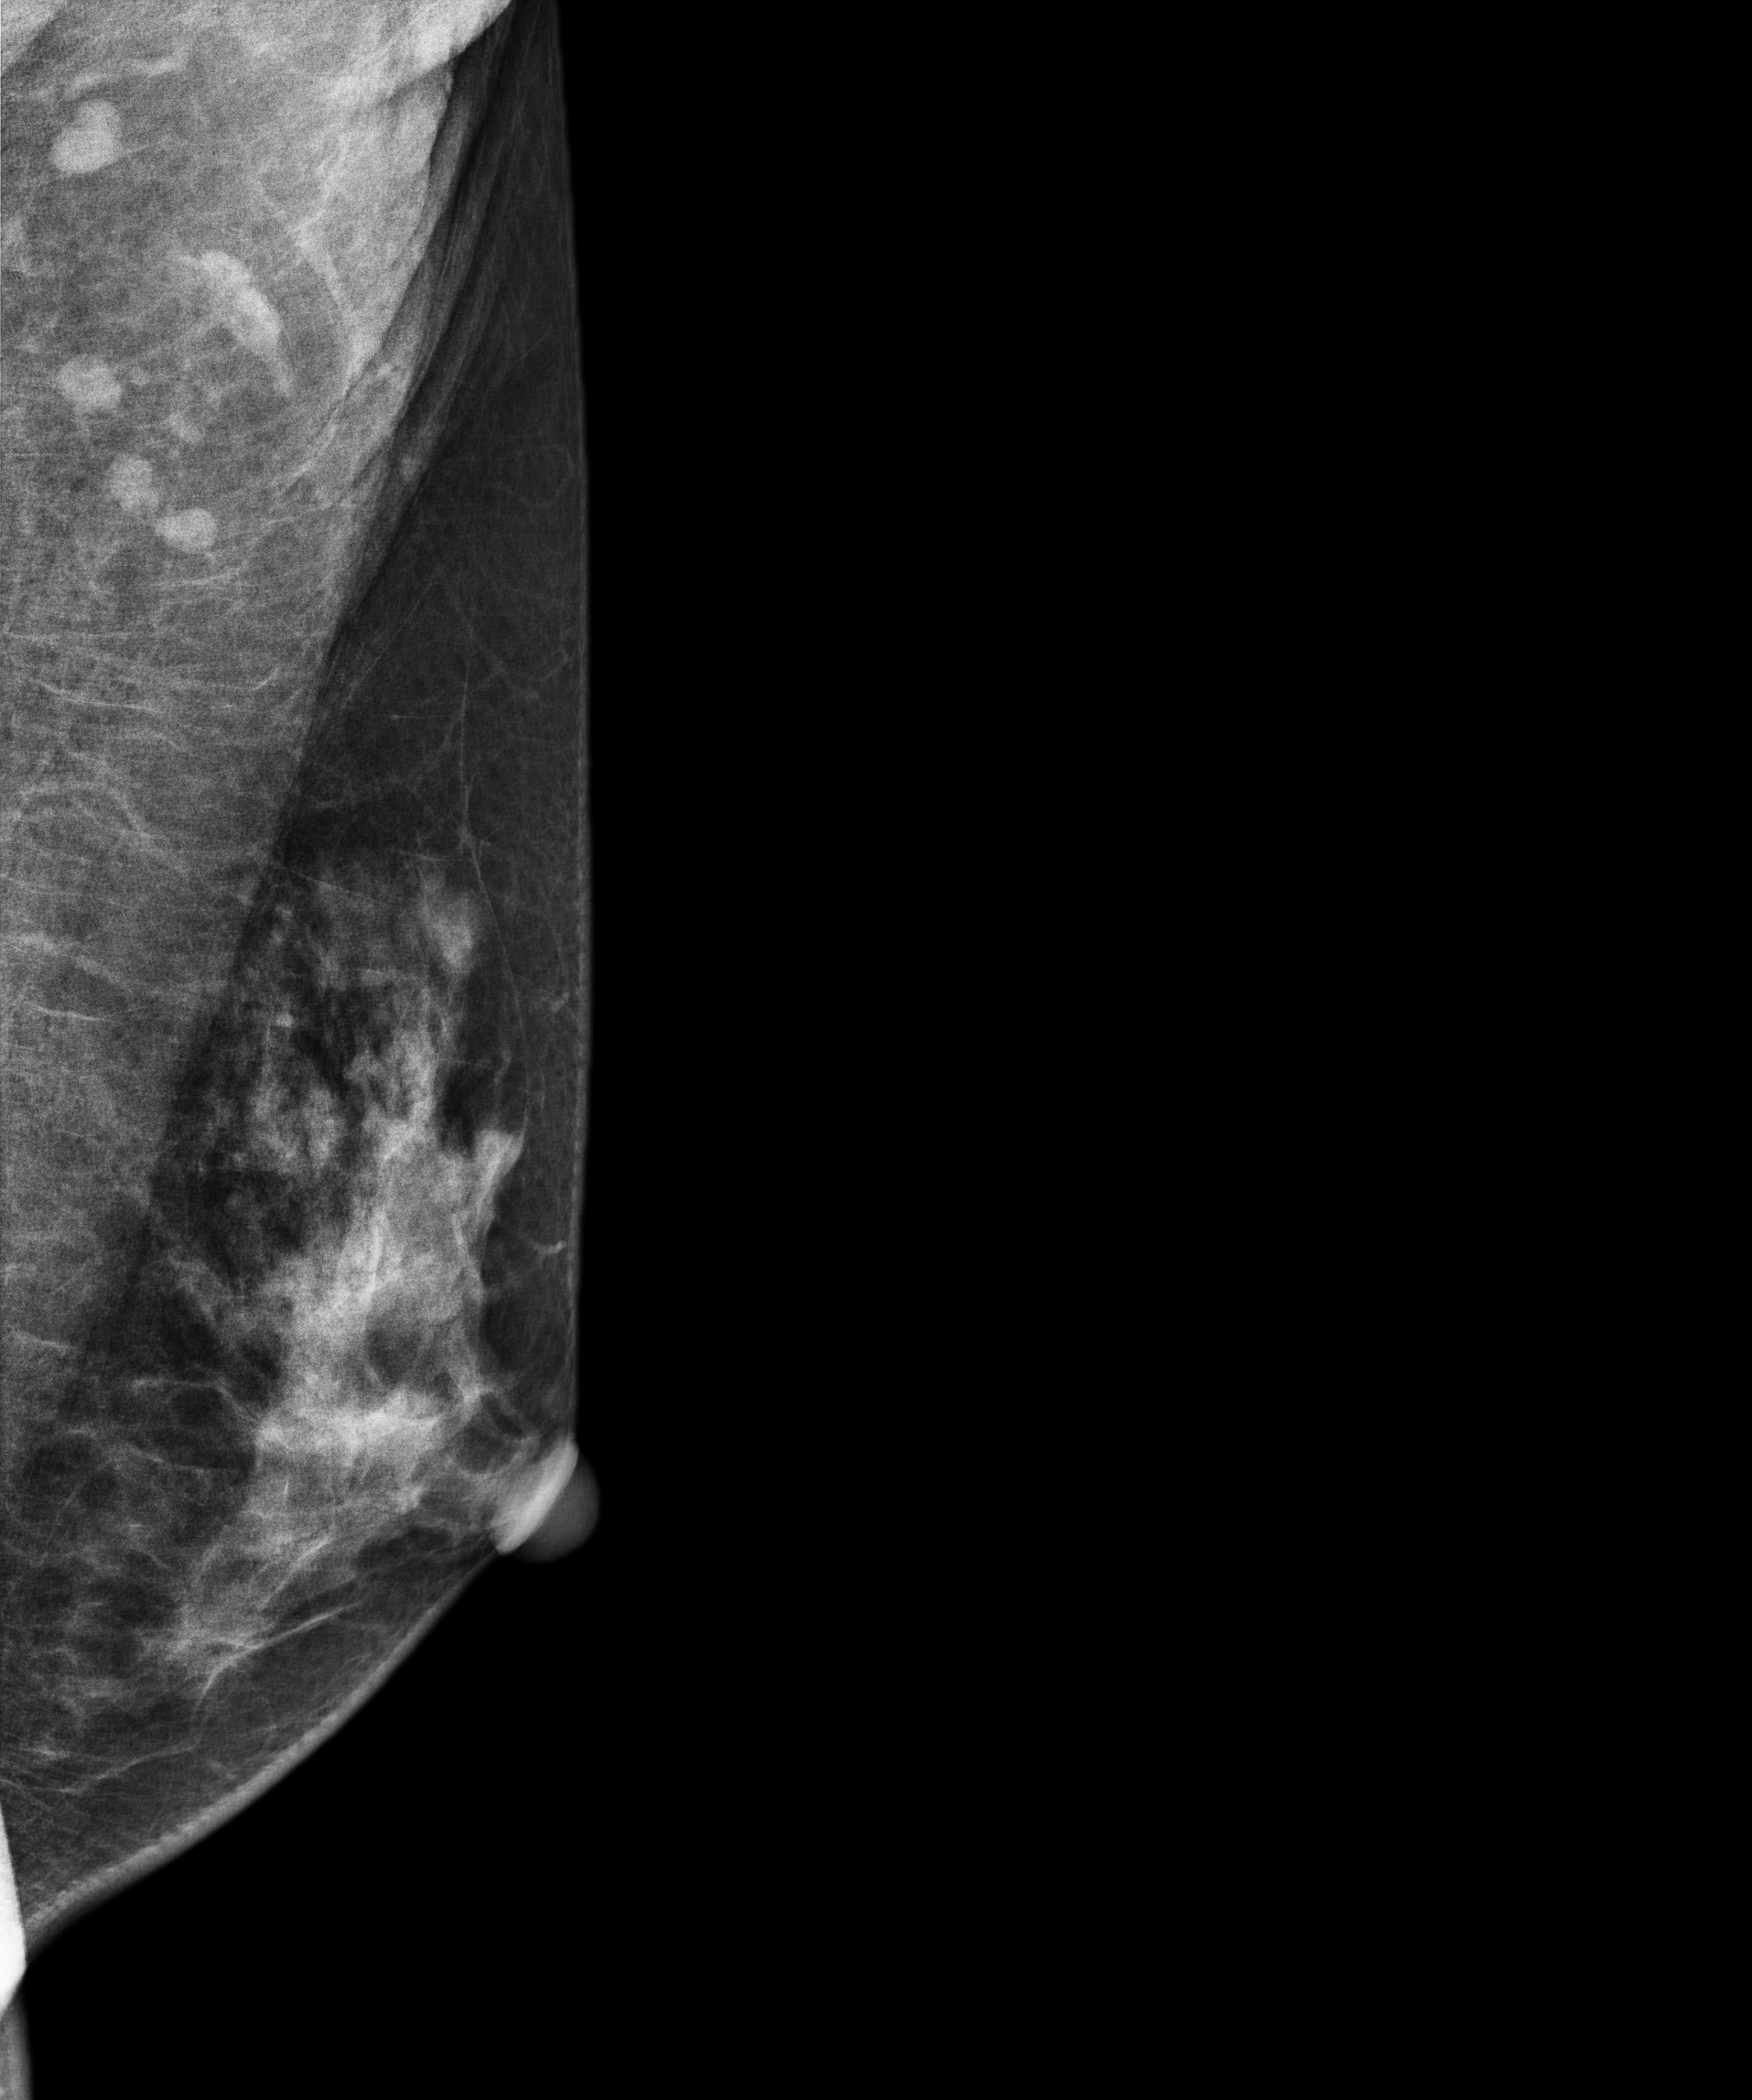
Left-breast mammogram, medio-lateral oblique. 39-year-old patient.
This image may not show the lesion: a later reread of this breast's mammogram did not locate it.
This breast has a mass, pathology-confirmed benign.